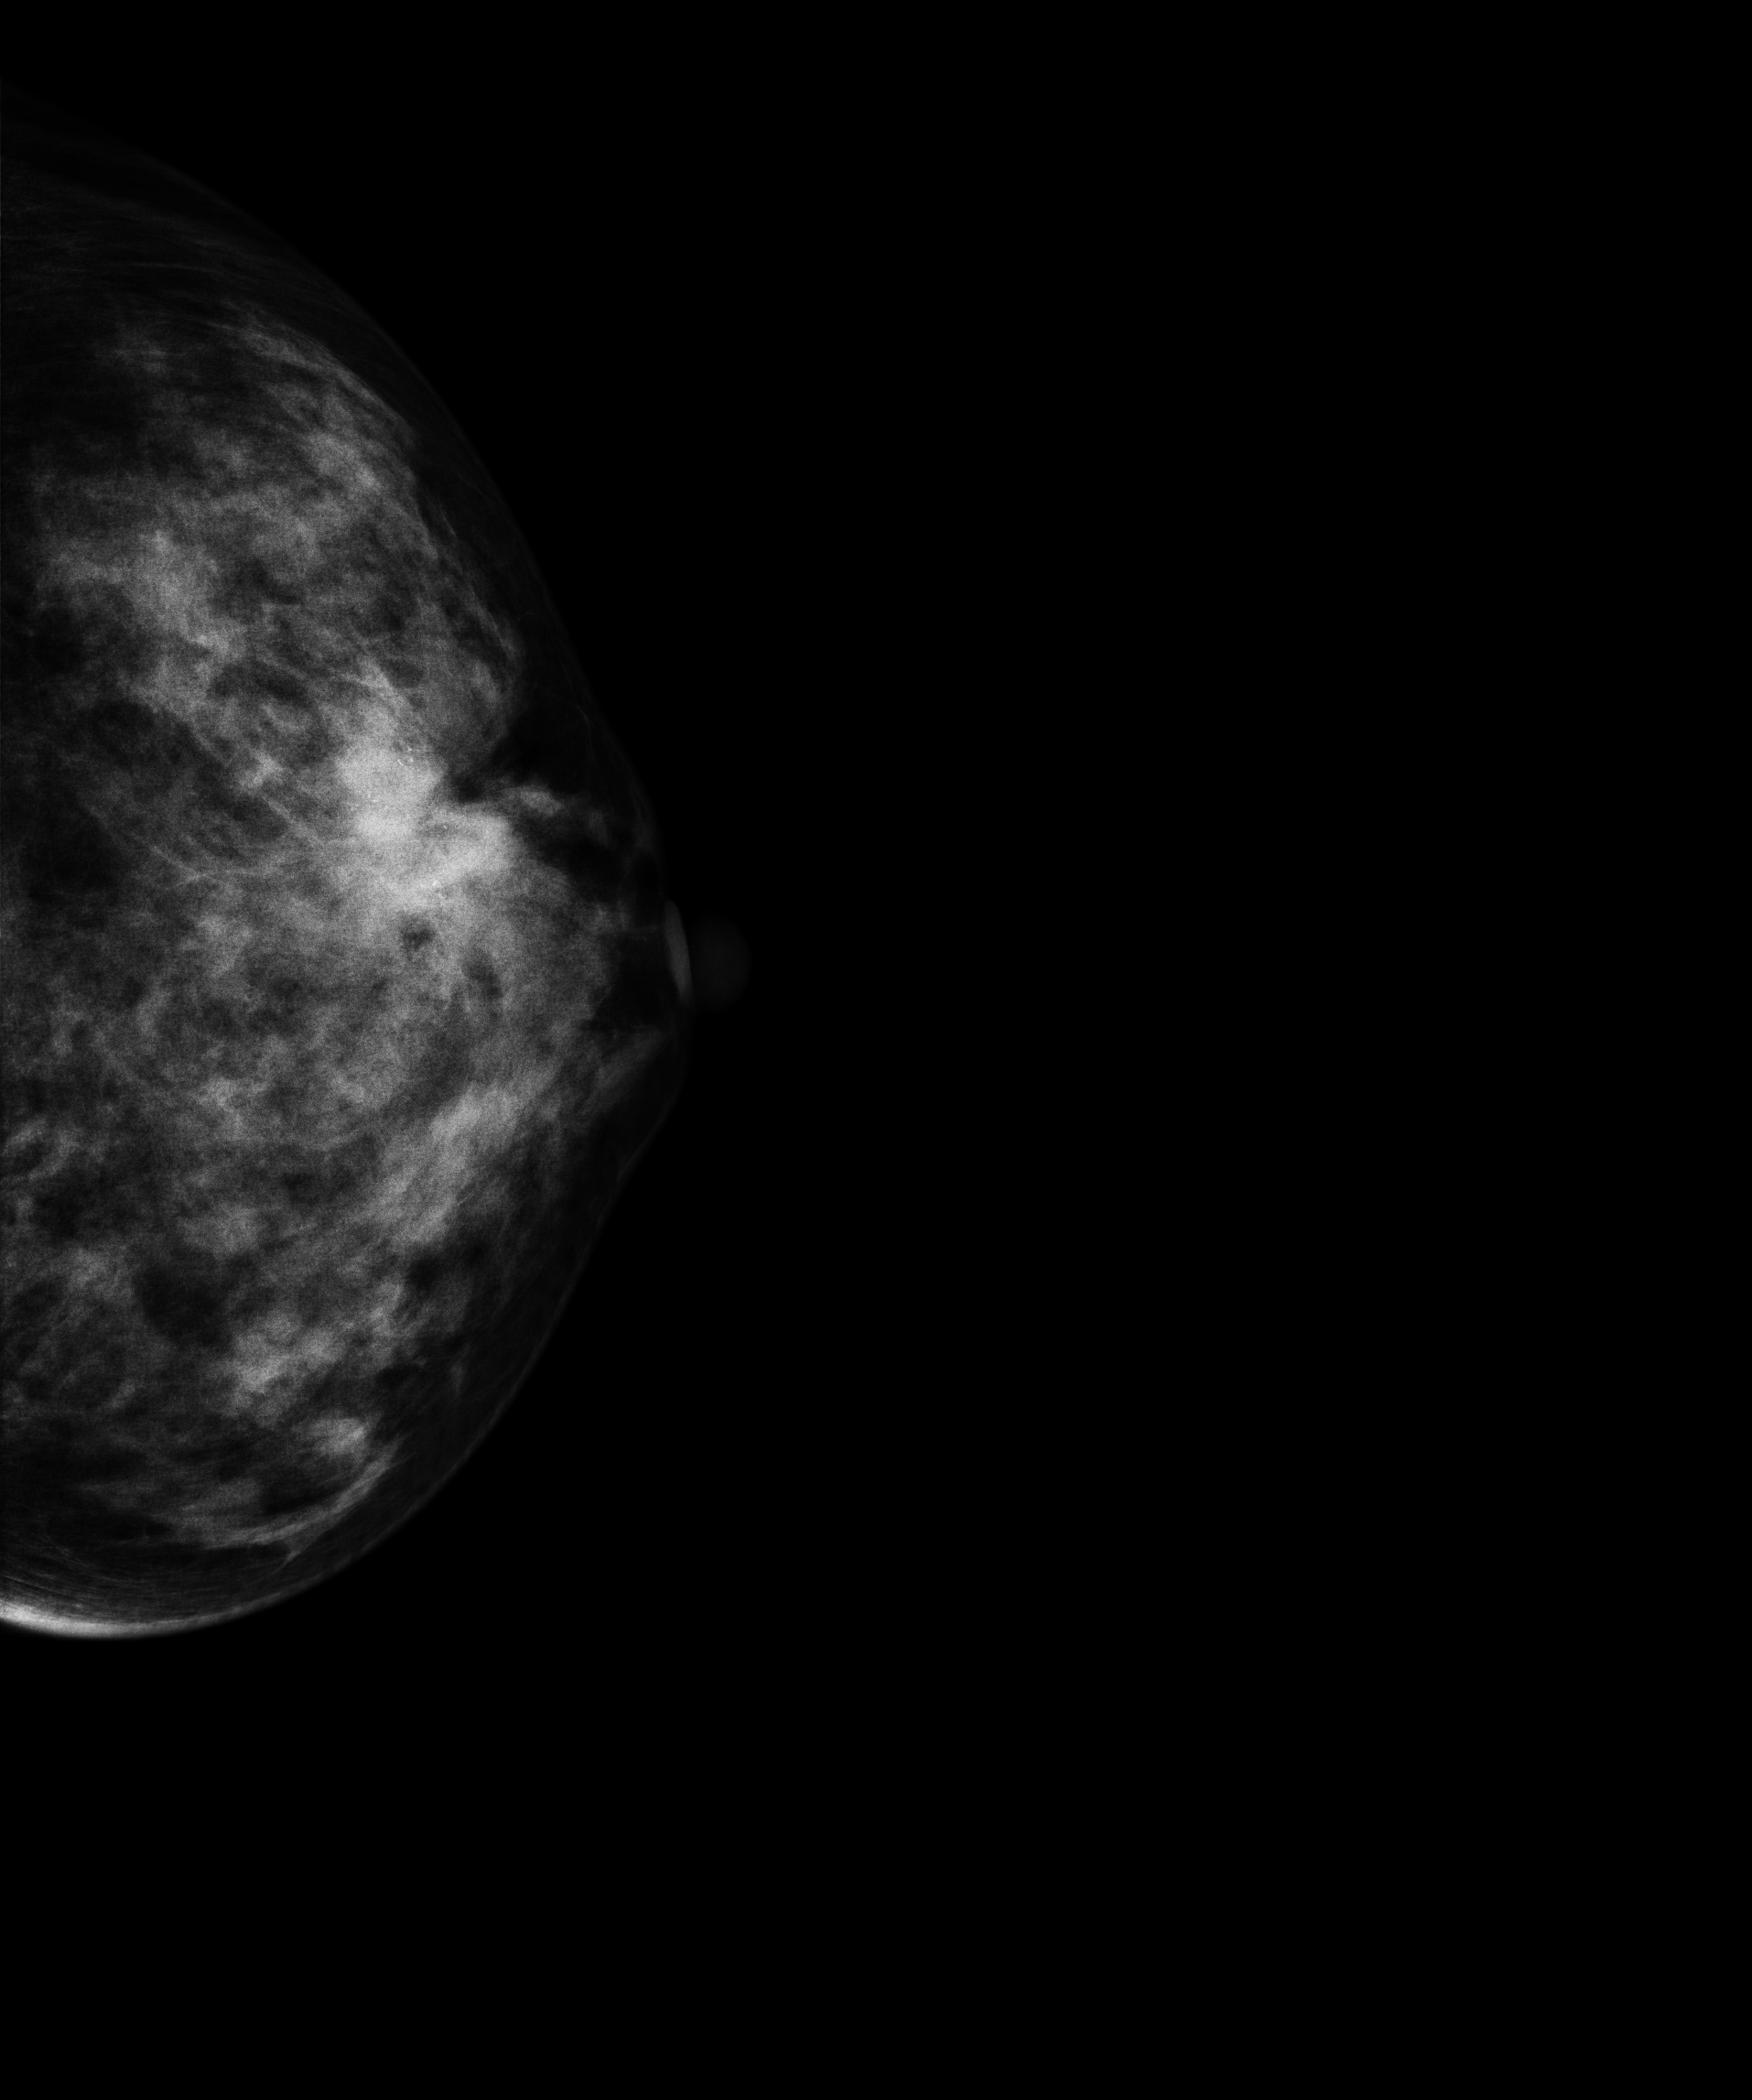
Cranio-caudal mammogram of the left breast. 44 y/o patient.
This breast has a mass and calcifications, biopsy-confirmed malignant.